Mammogram, right breast, cranio-caudal view. 36-year-old patient.
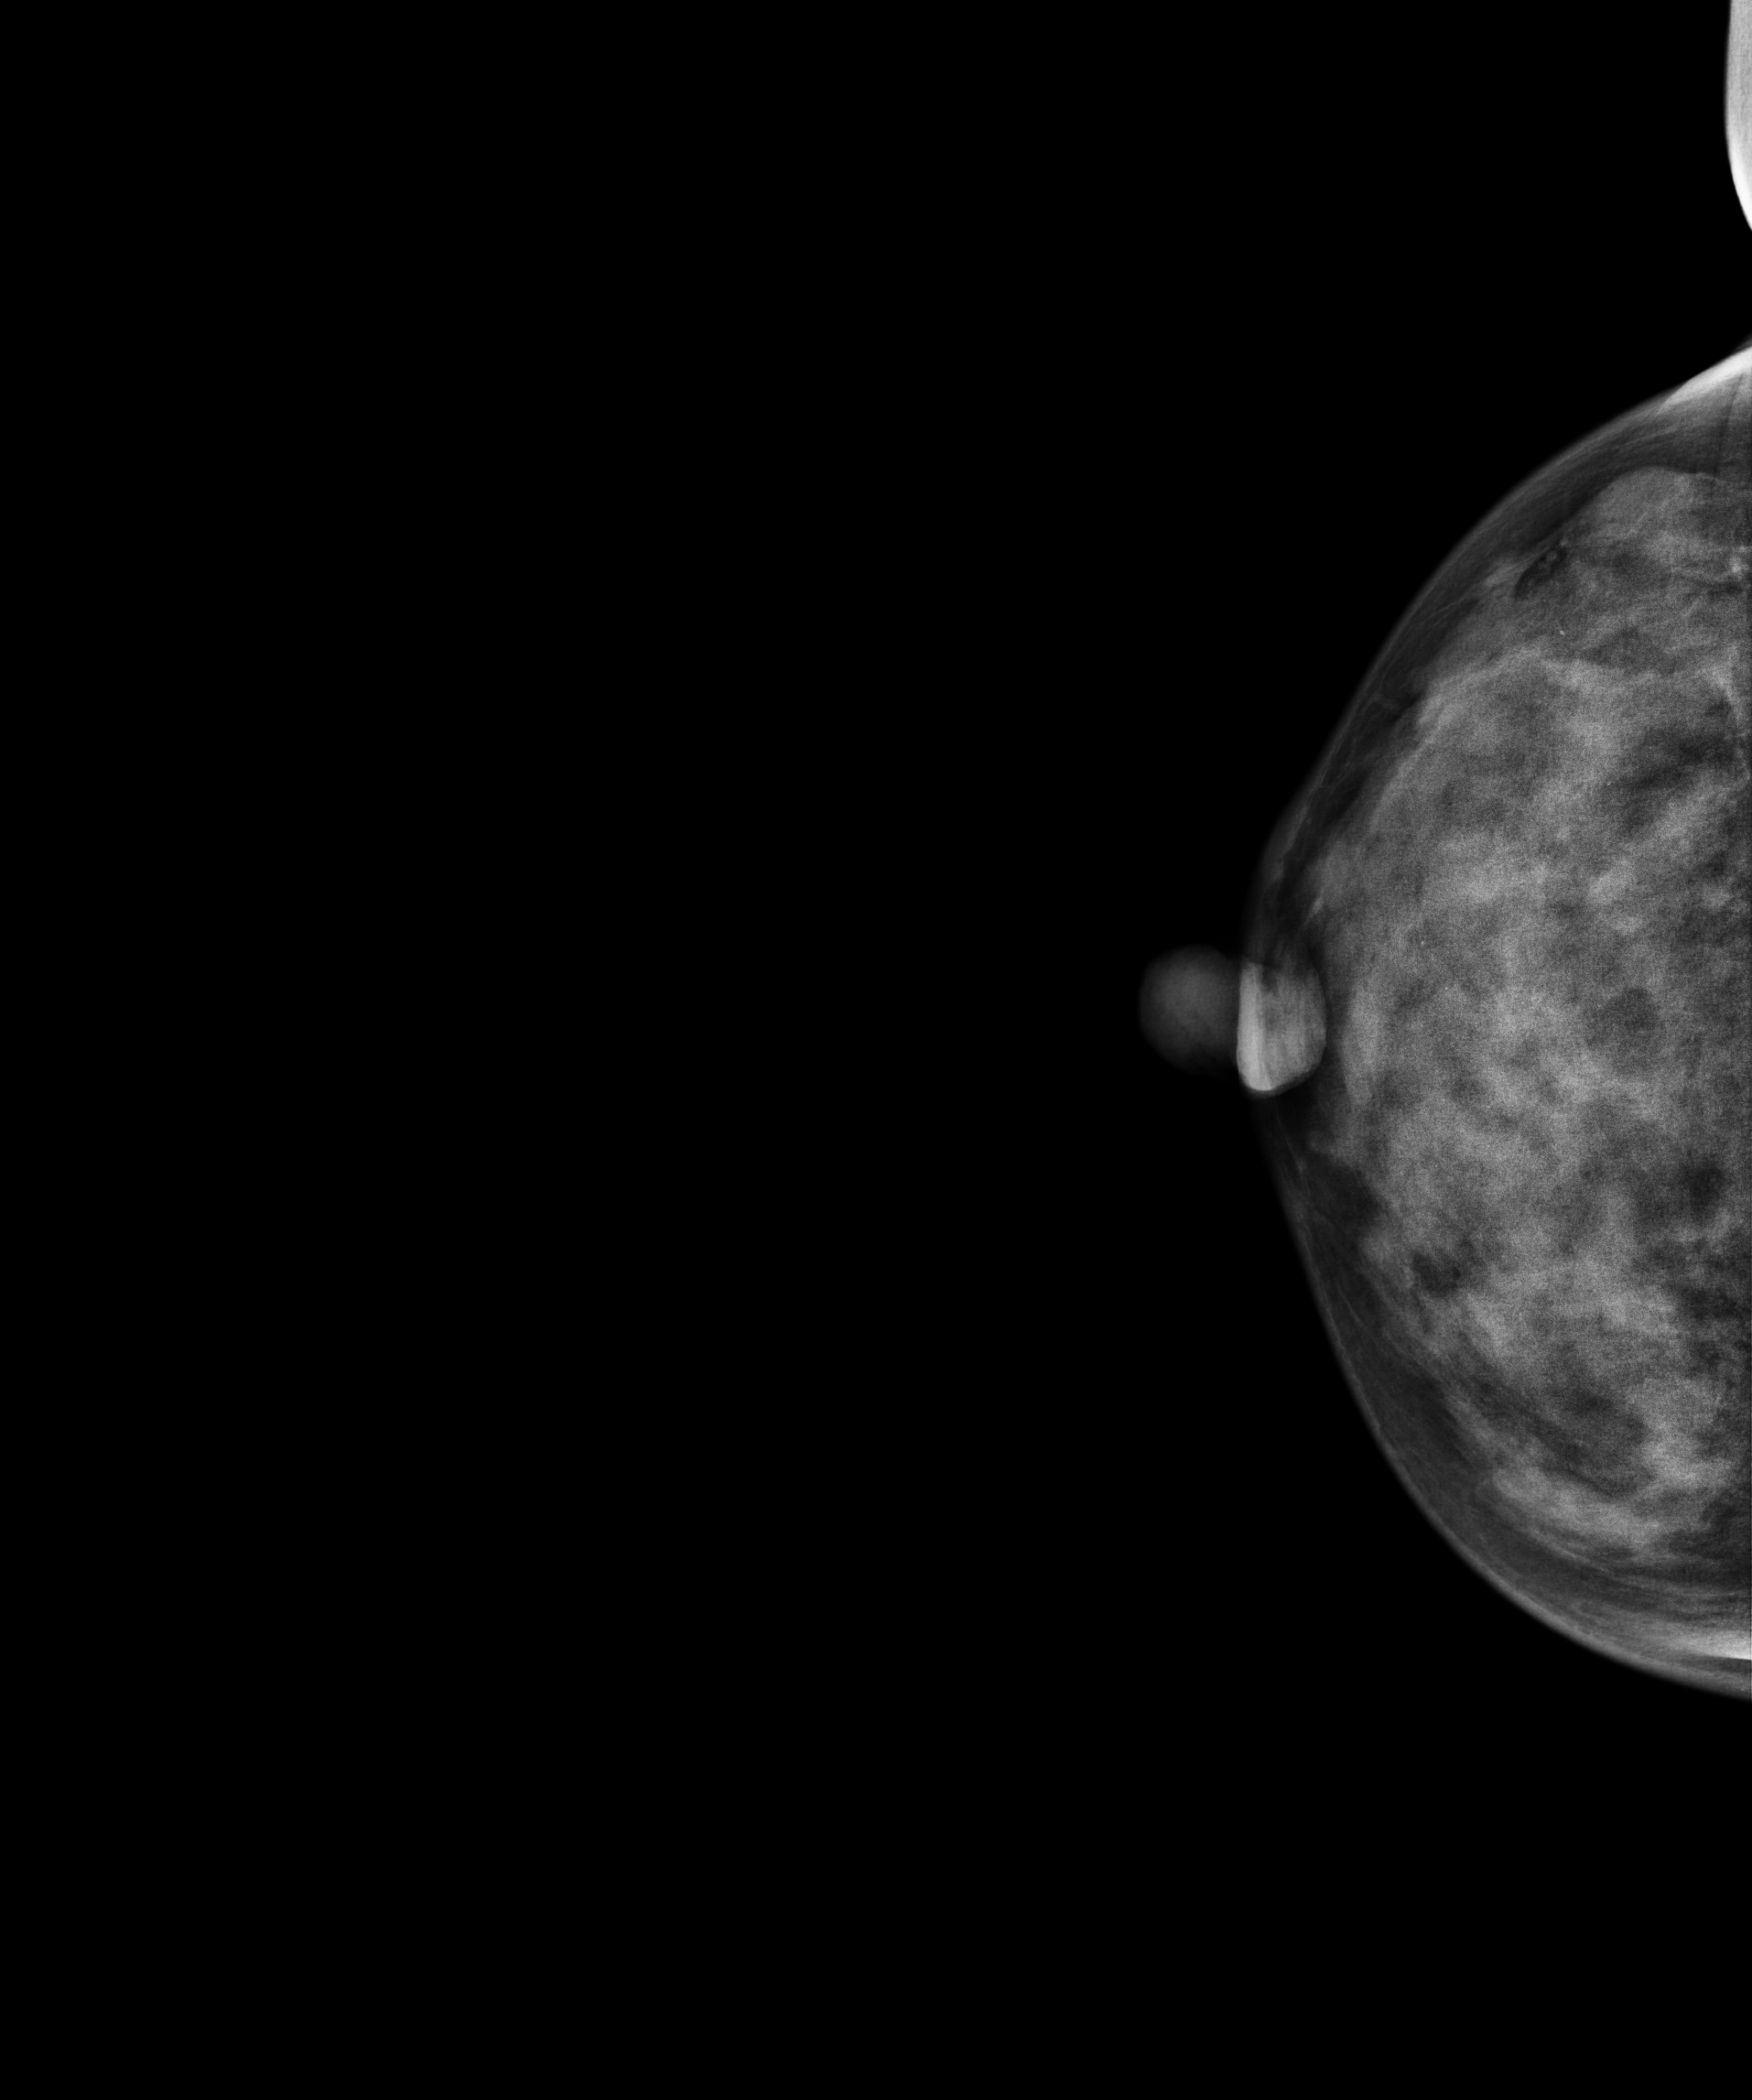
Contralateral breast — no documented abnormality on this side.